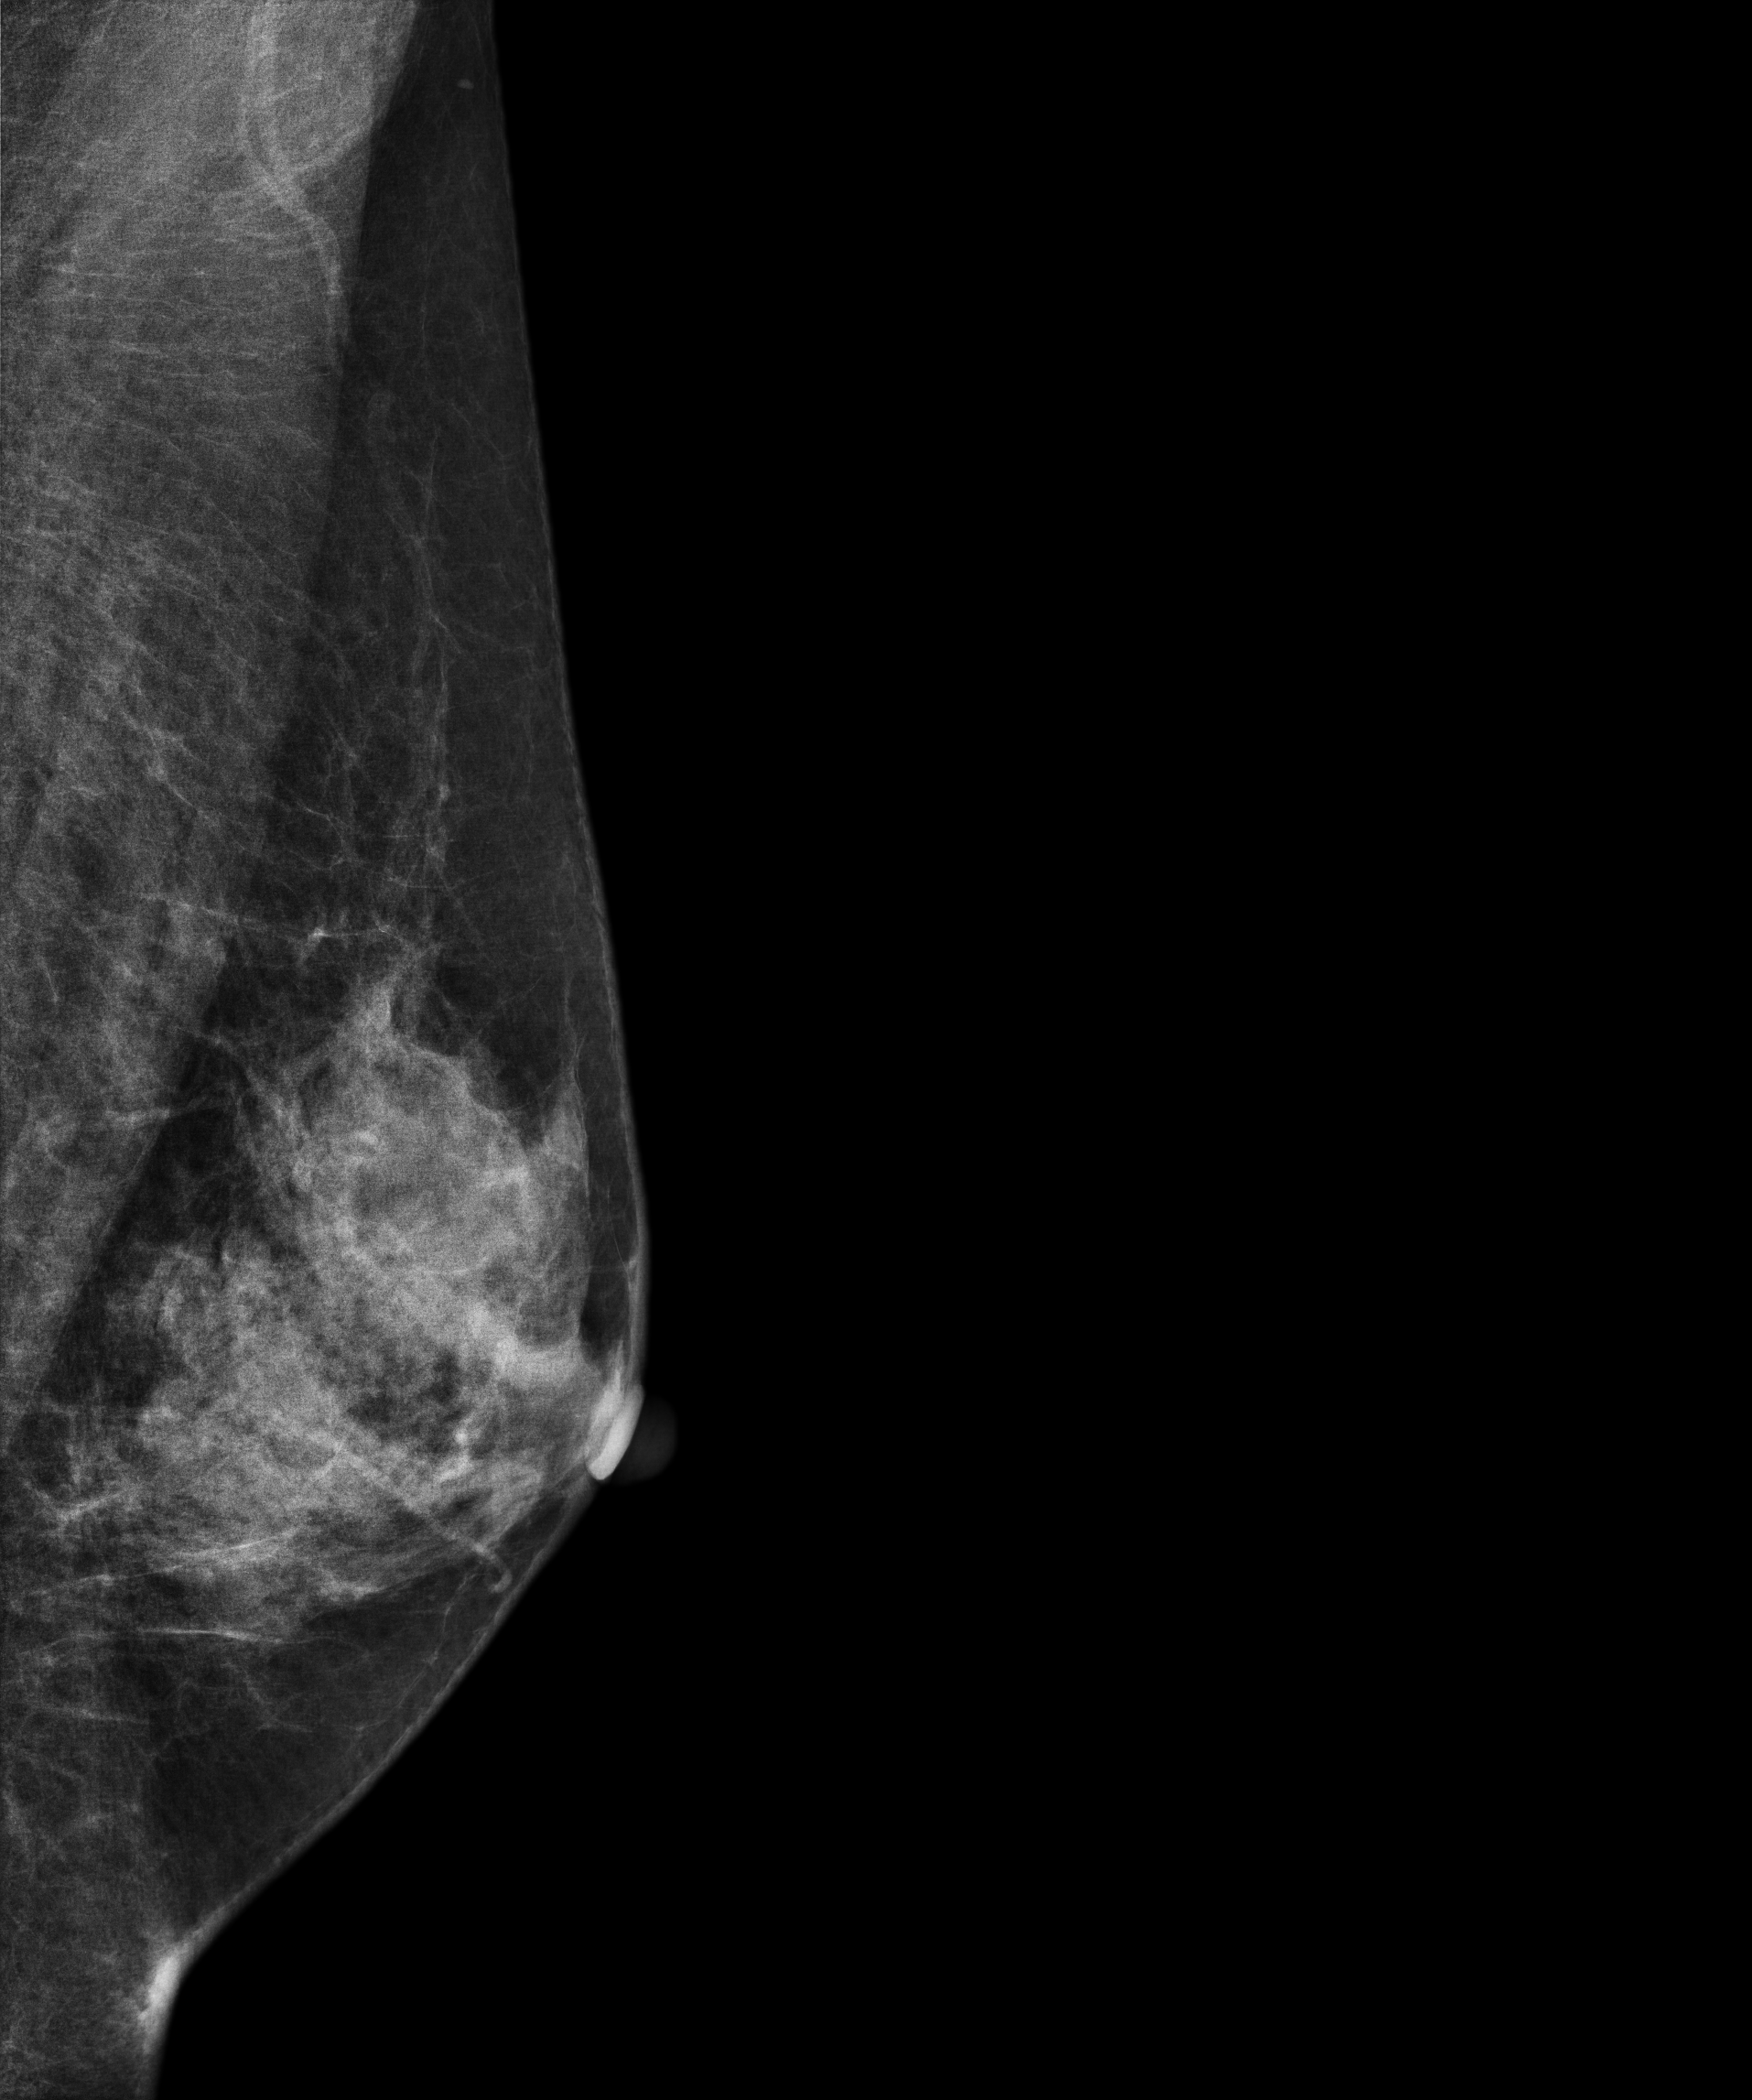
Left-breast mammogram, medio-lateral oblique. 54 y/o patient.
Contralateral breast — no documented abnormality on this side.